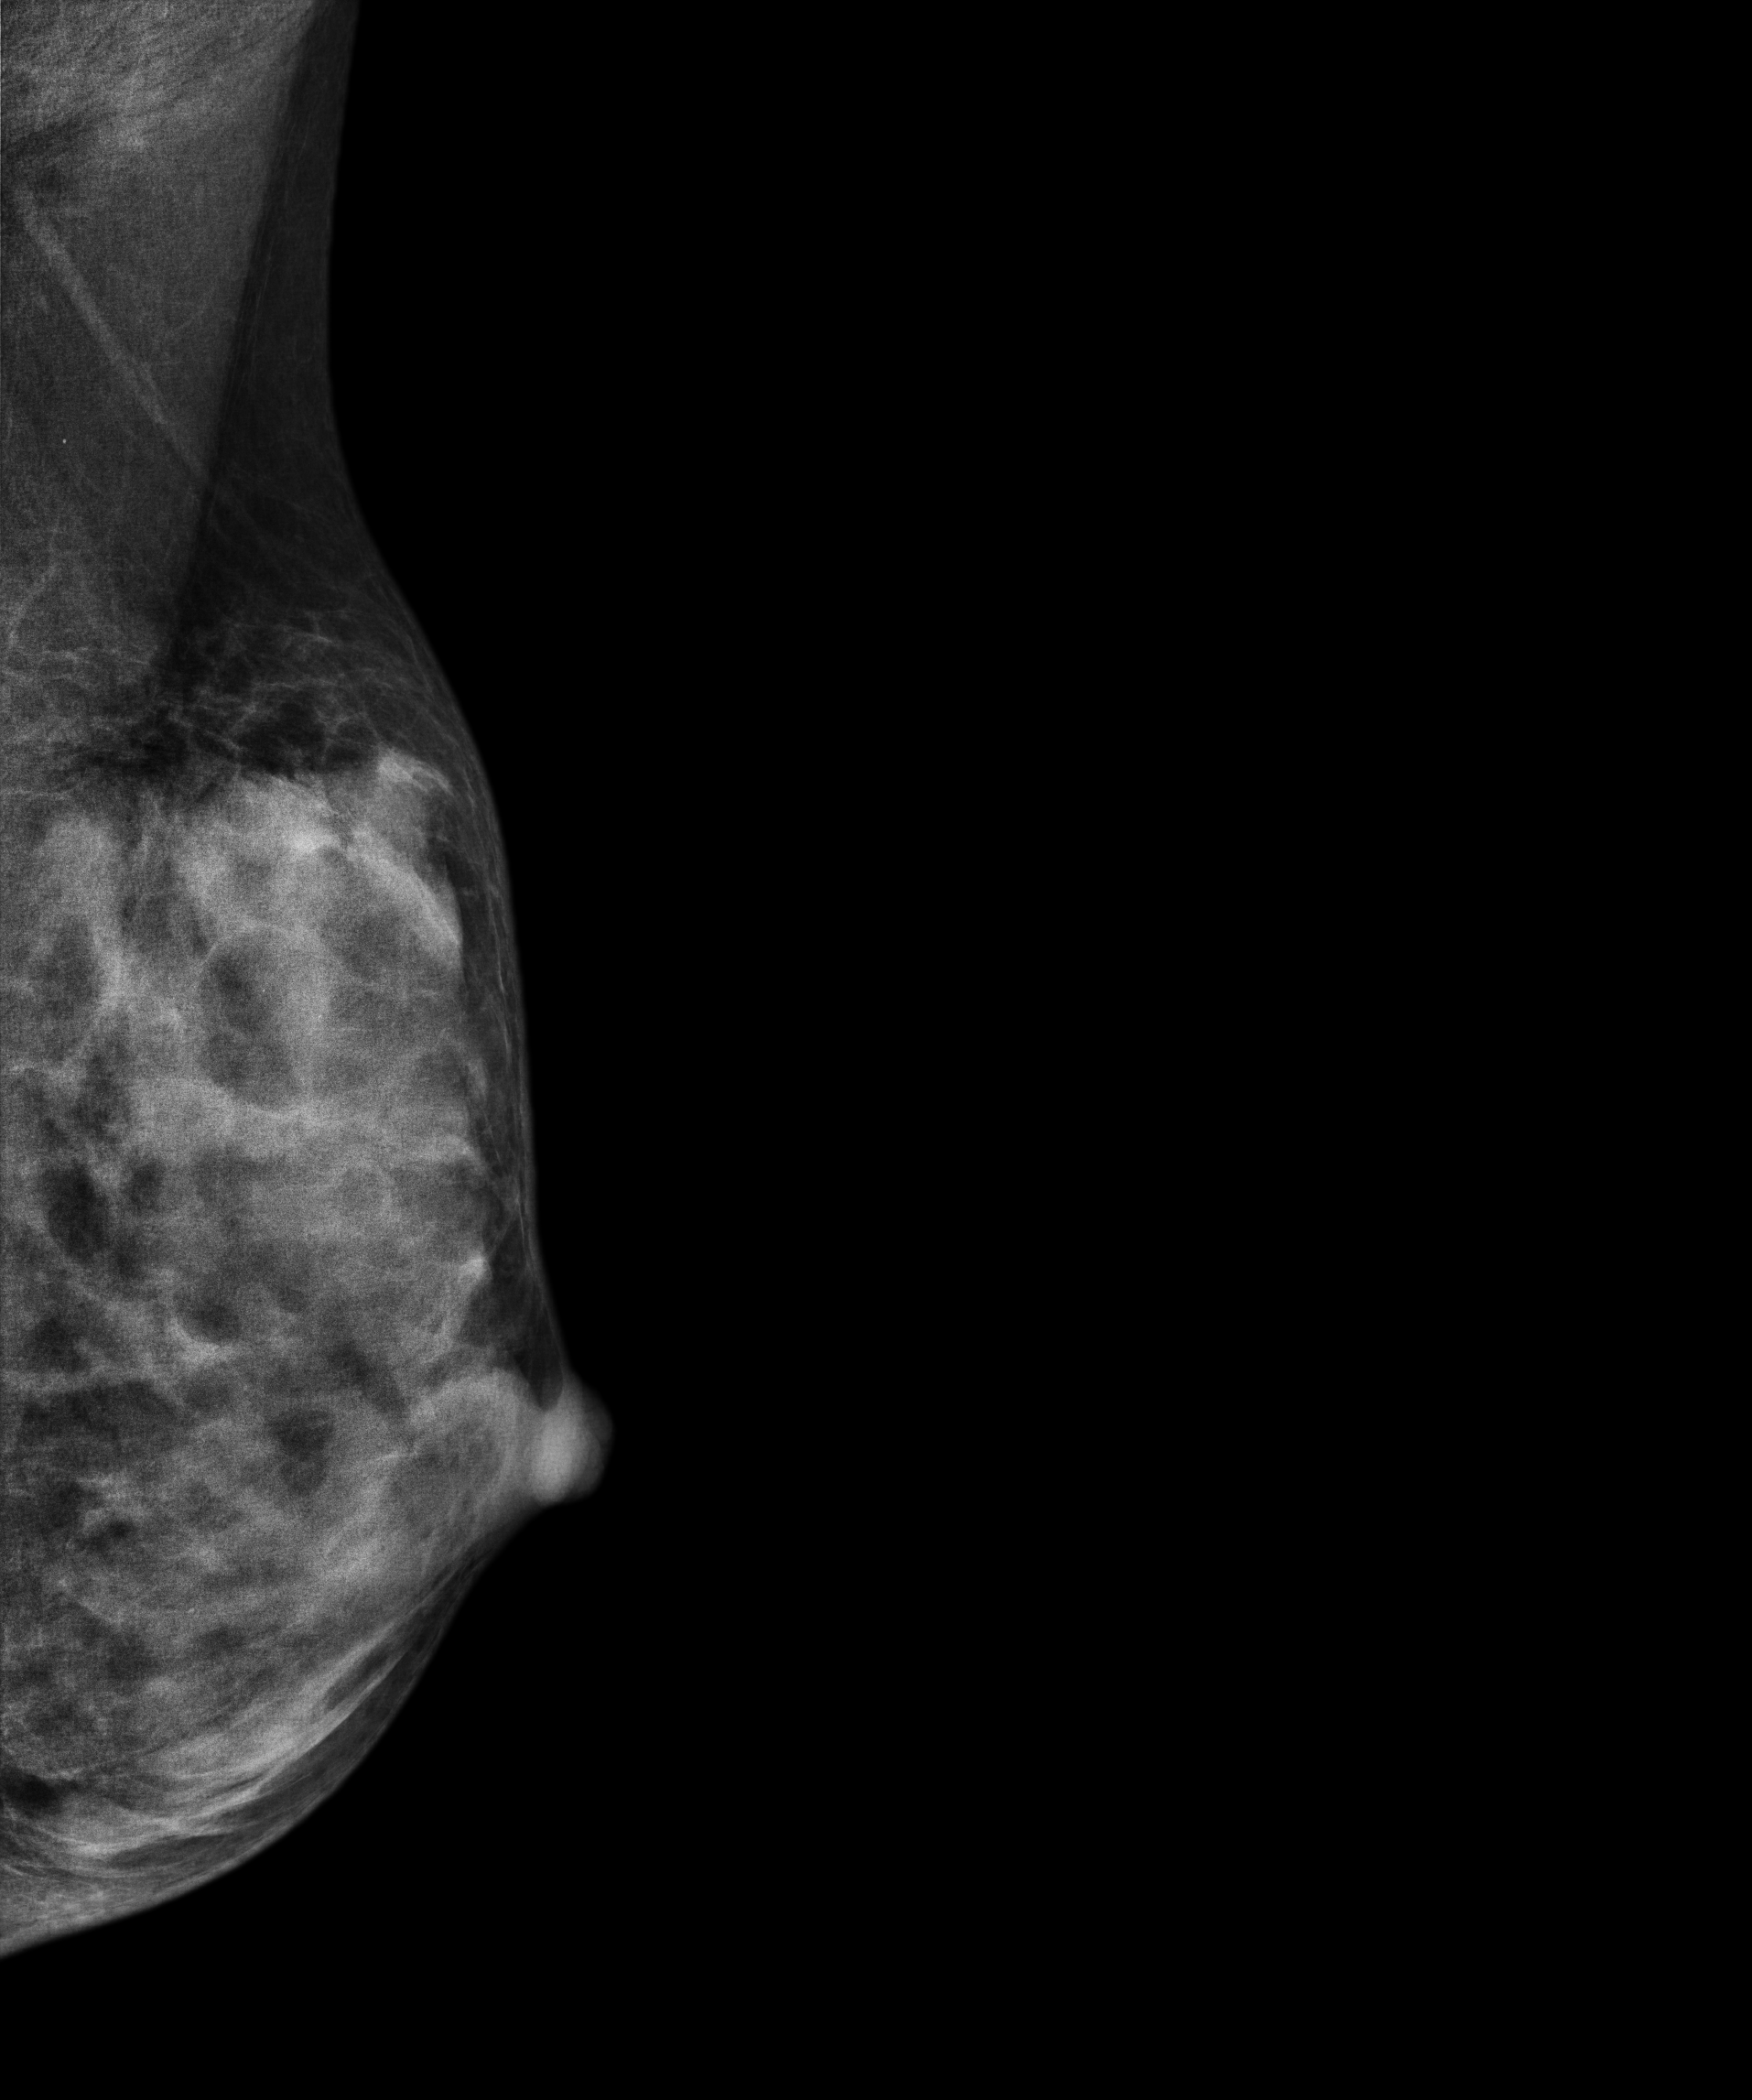
Digital mammography. Left breast, medio-lateral oblique projection. 29 y/o patient.
This breast has a mass, pathology-confirmed malignant. Molecular subtype: triple-negative.